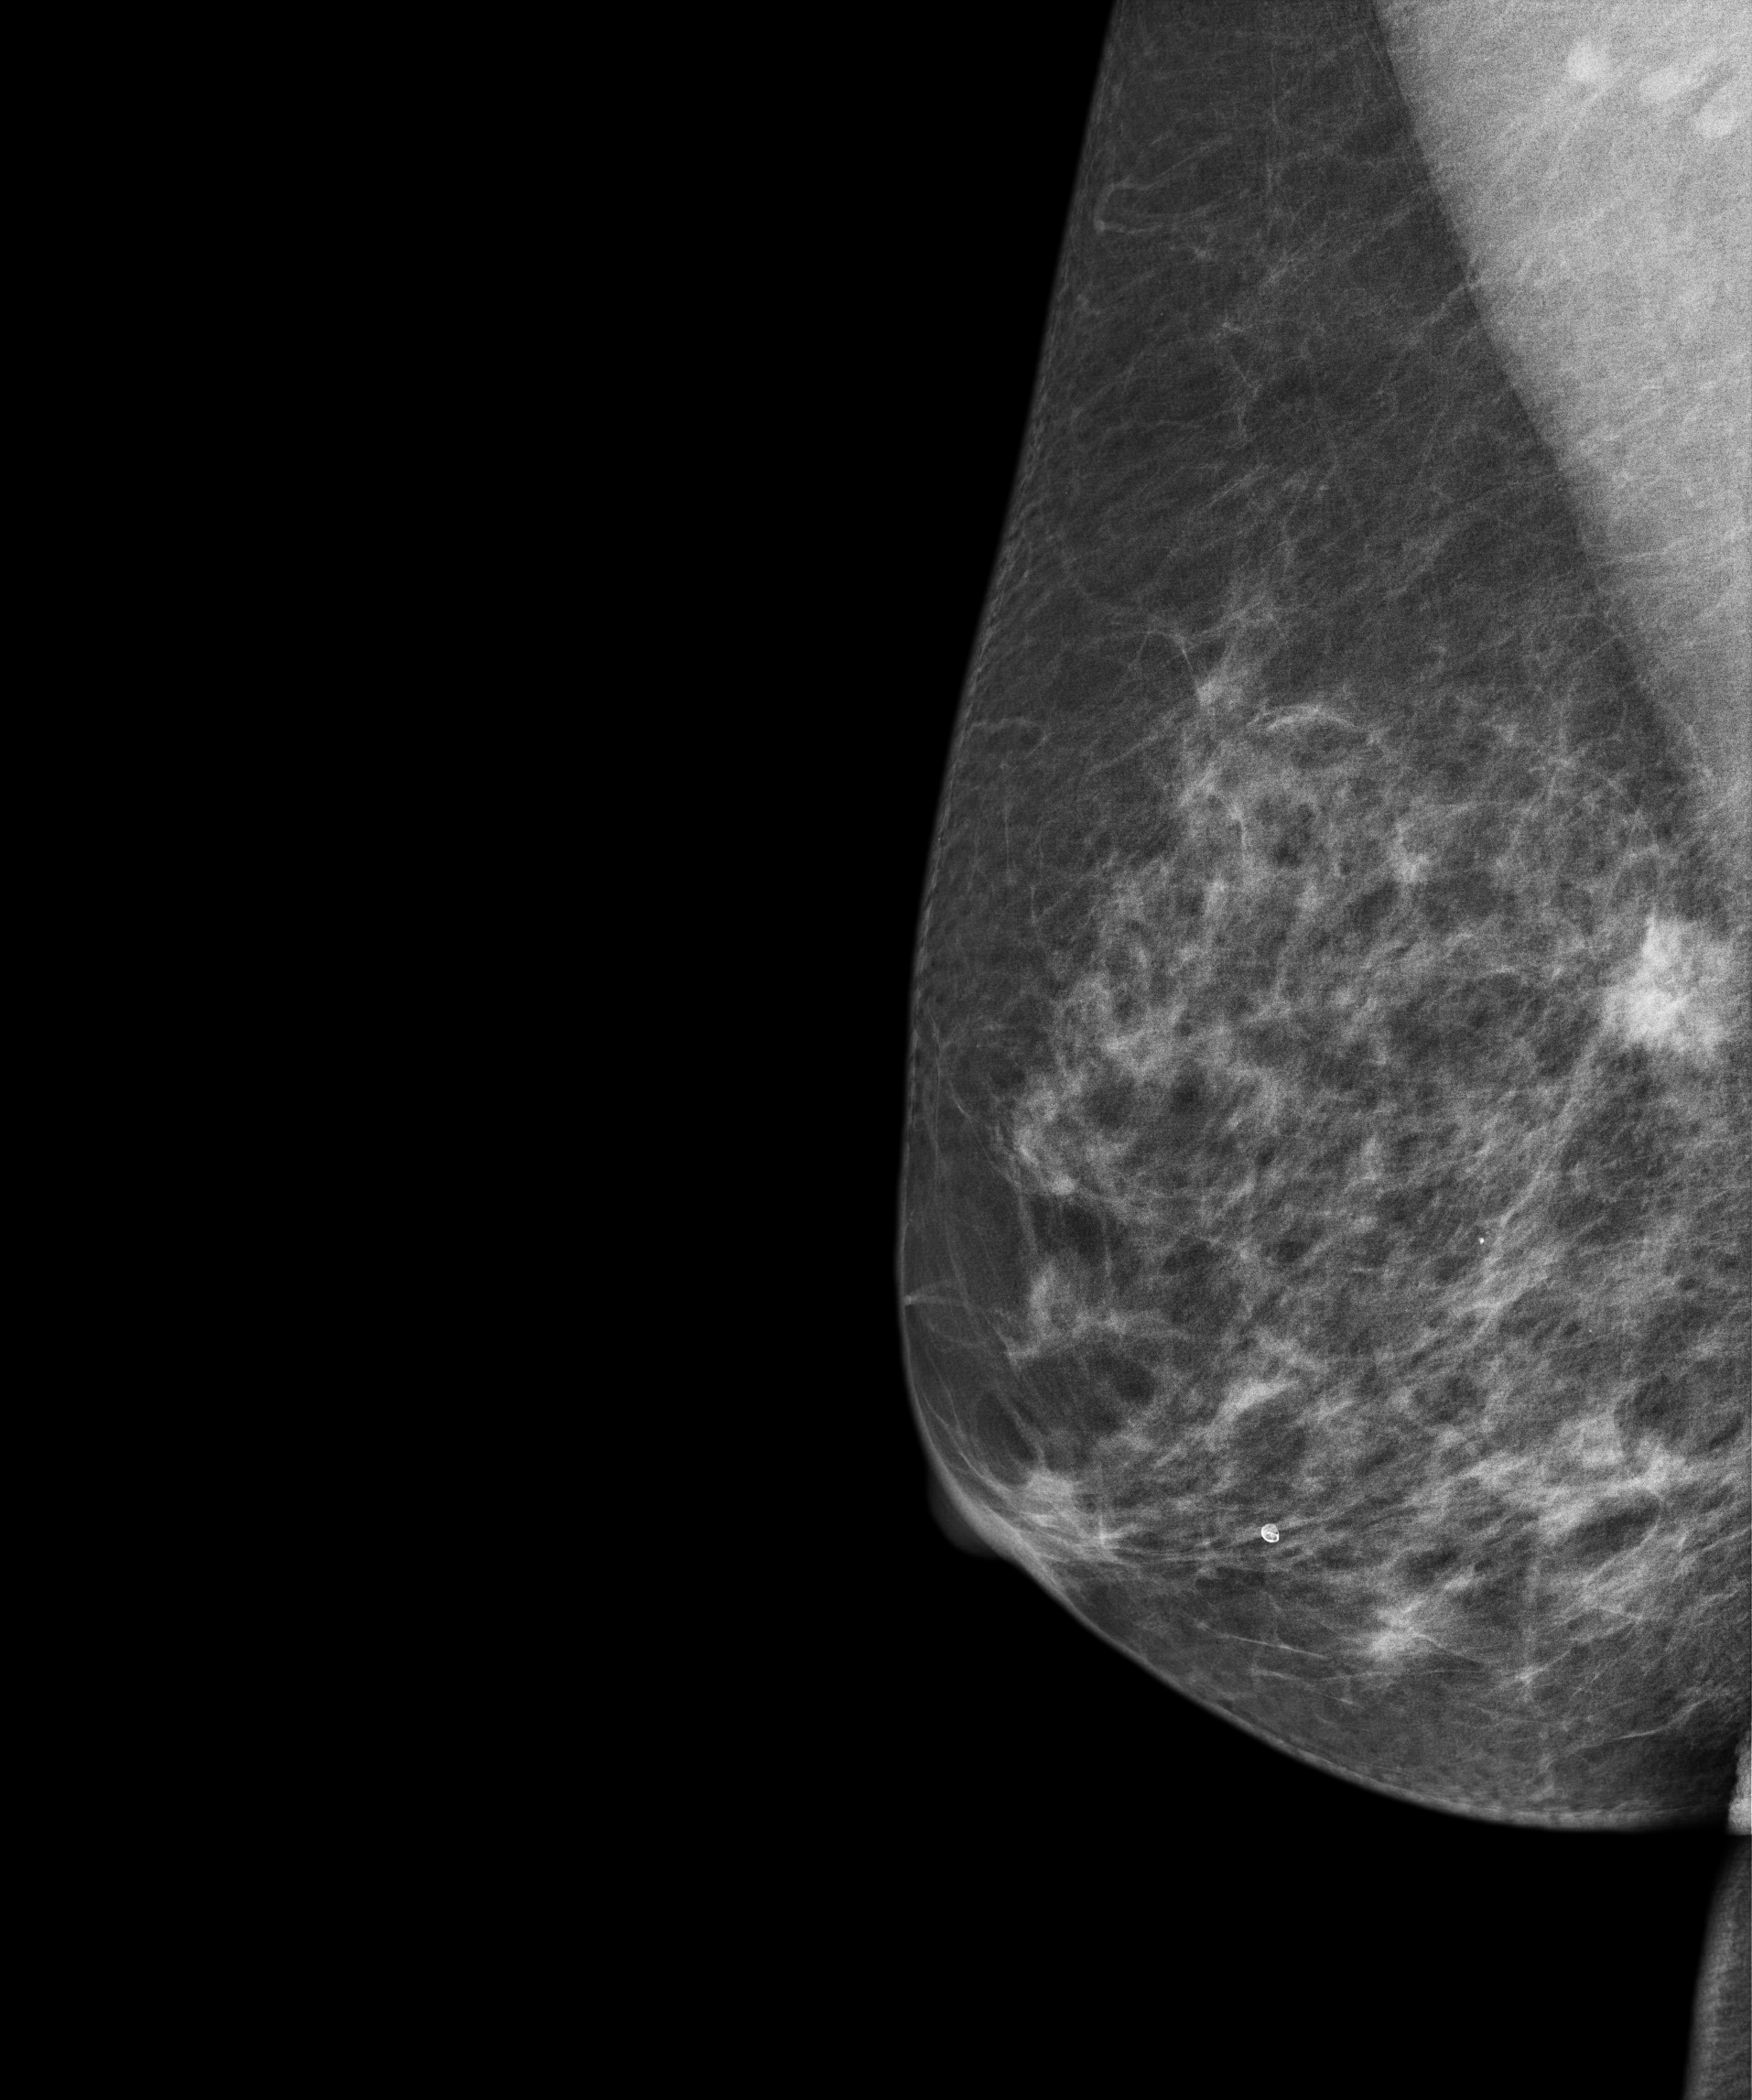
Medio-lateral oblique mammogram of the right breast. 69 y/o patient.
This breast has a mass, histologically confirmed malignant.